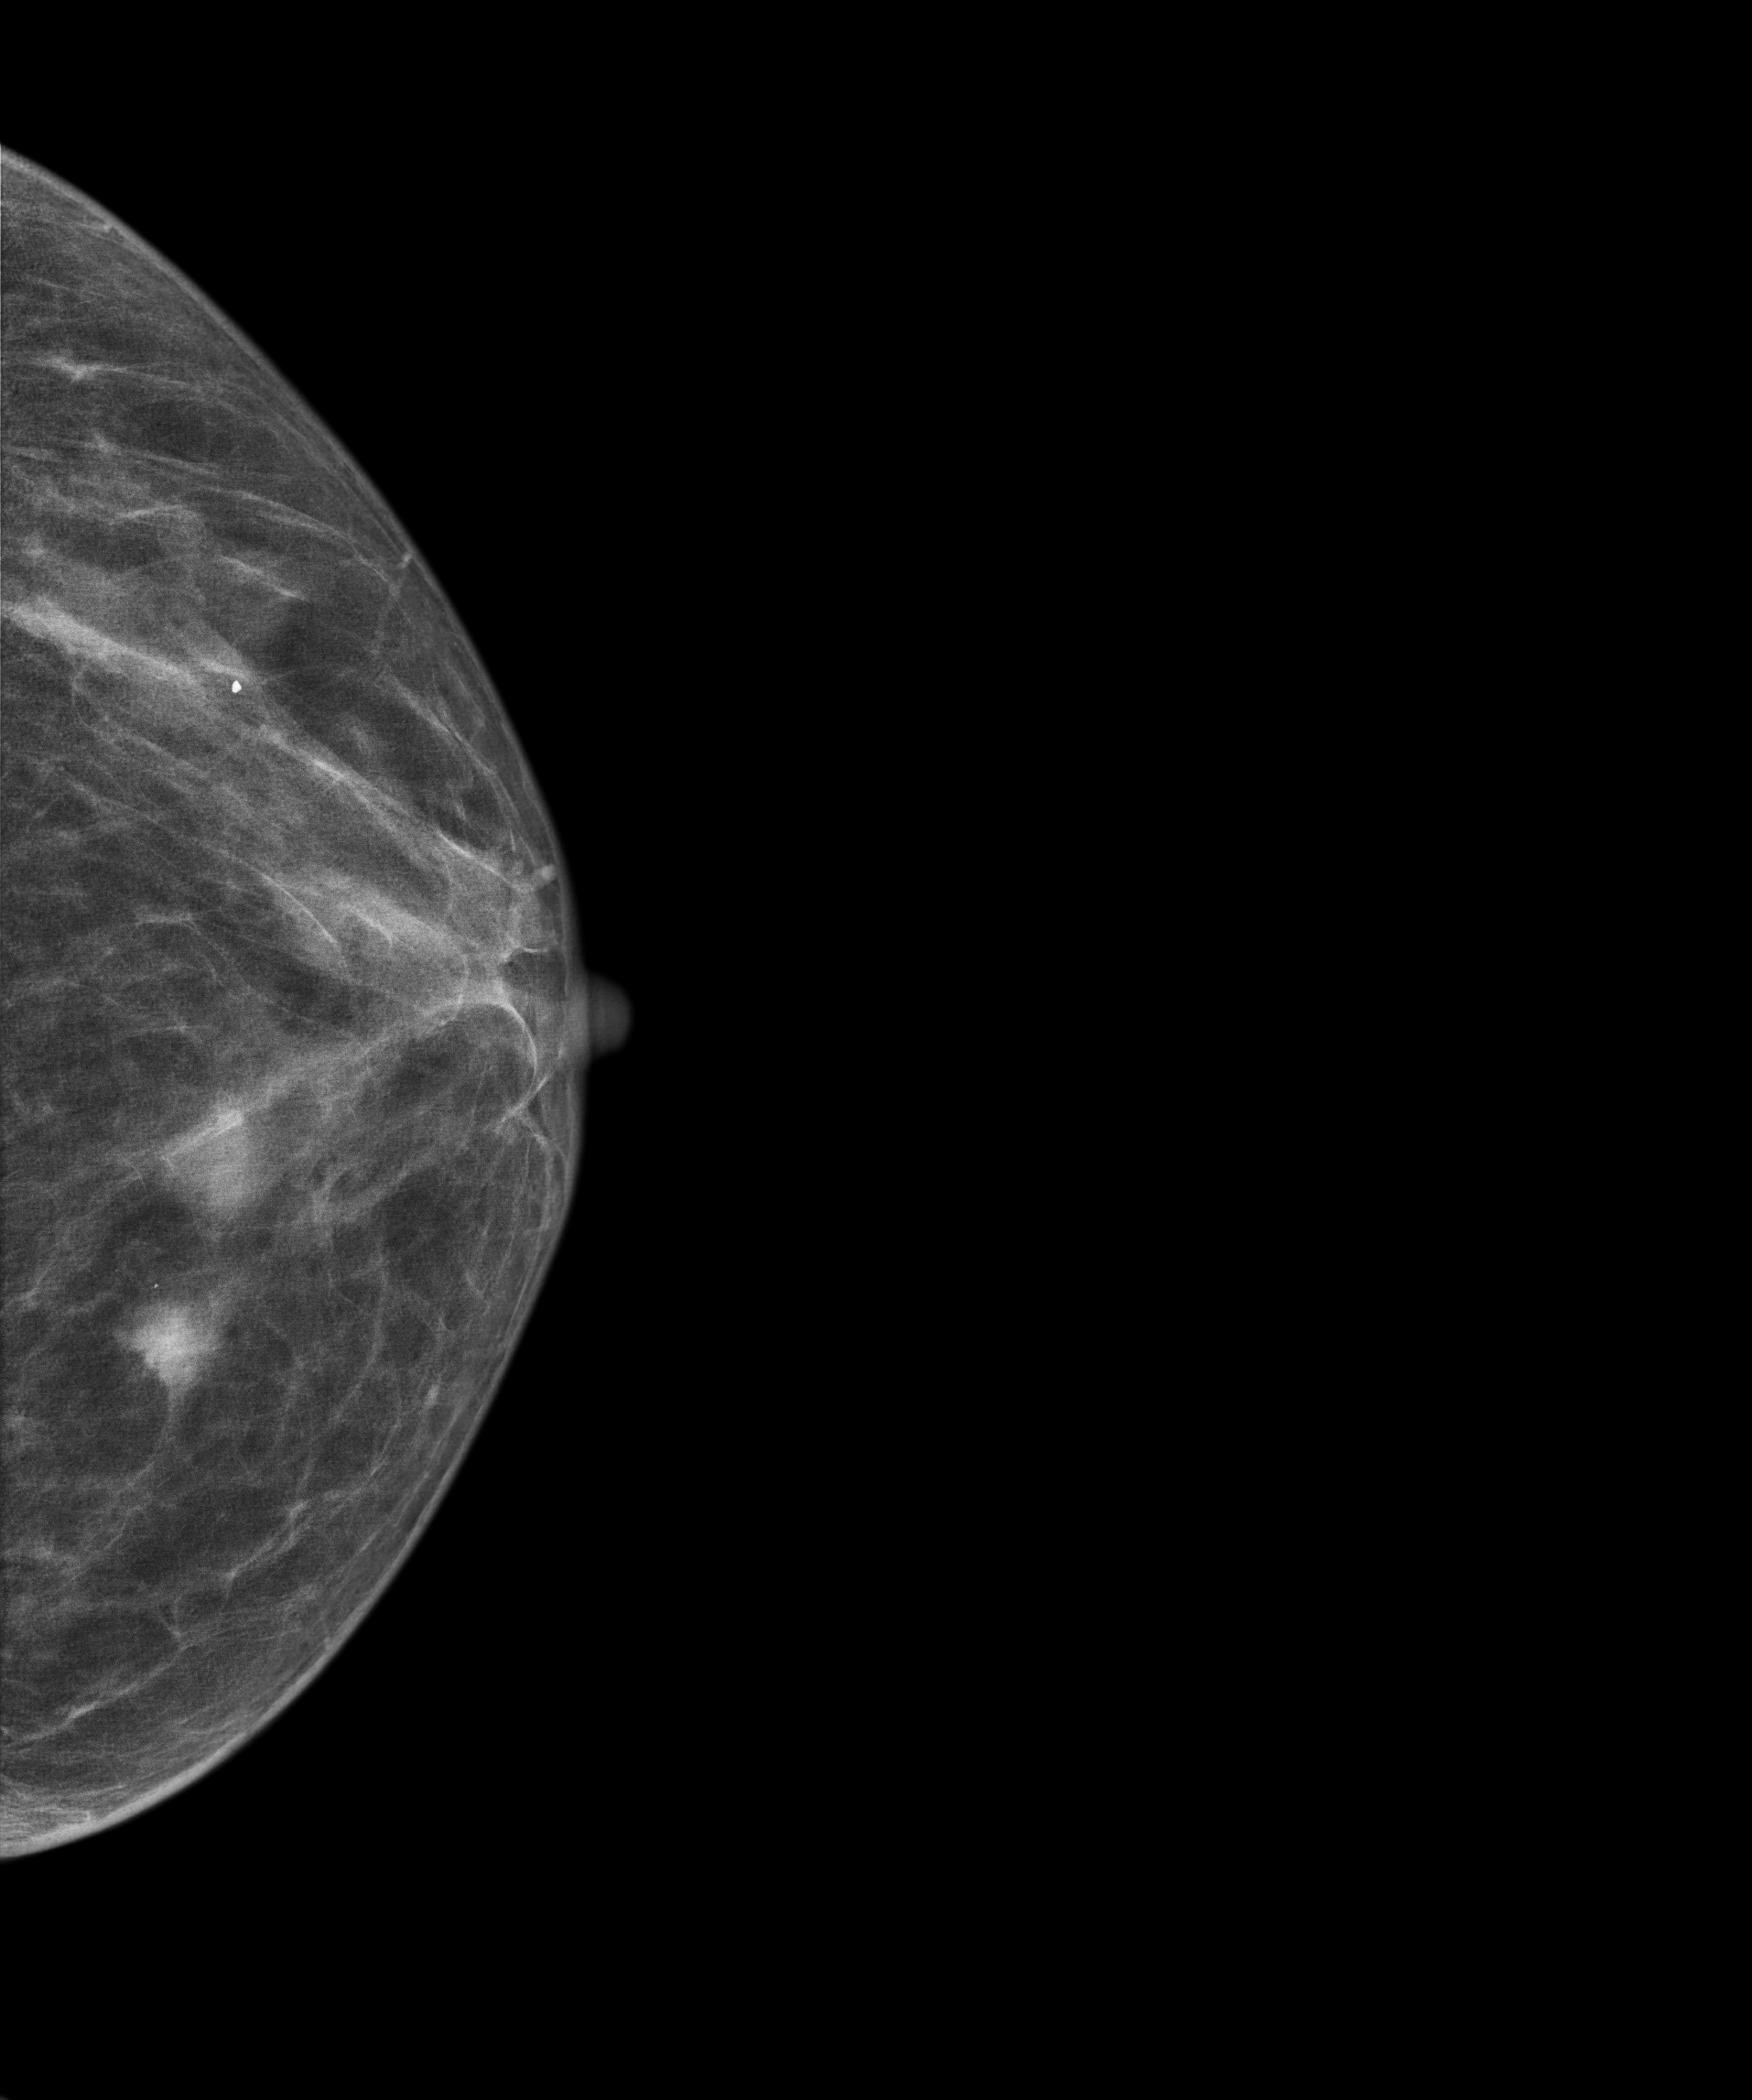
Mammogram, left breast, cranio-caudal view. Patient age 58.
This breast has a mass, pathology-confirmed malignant.